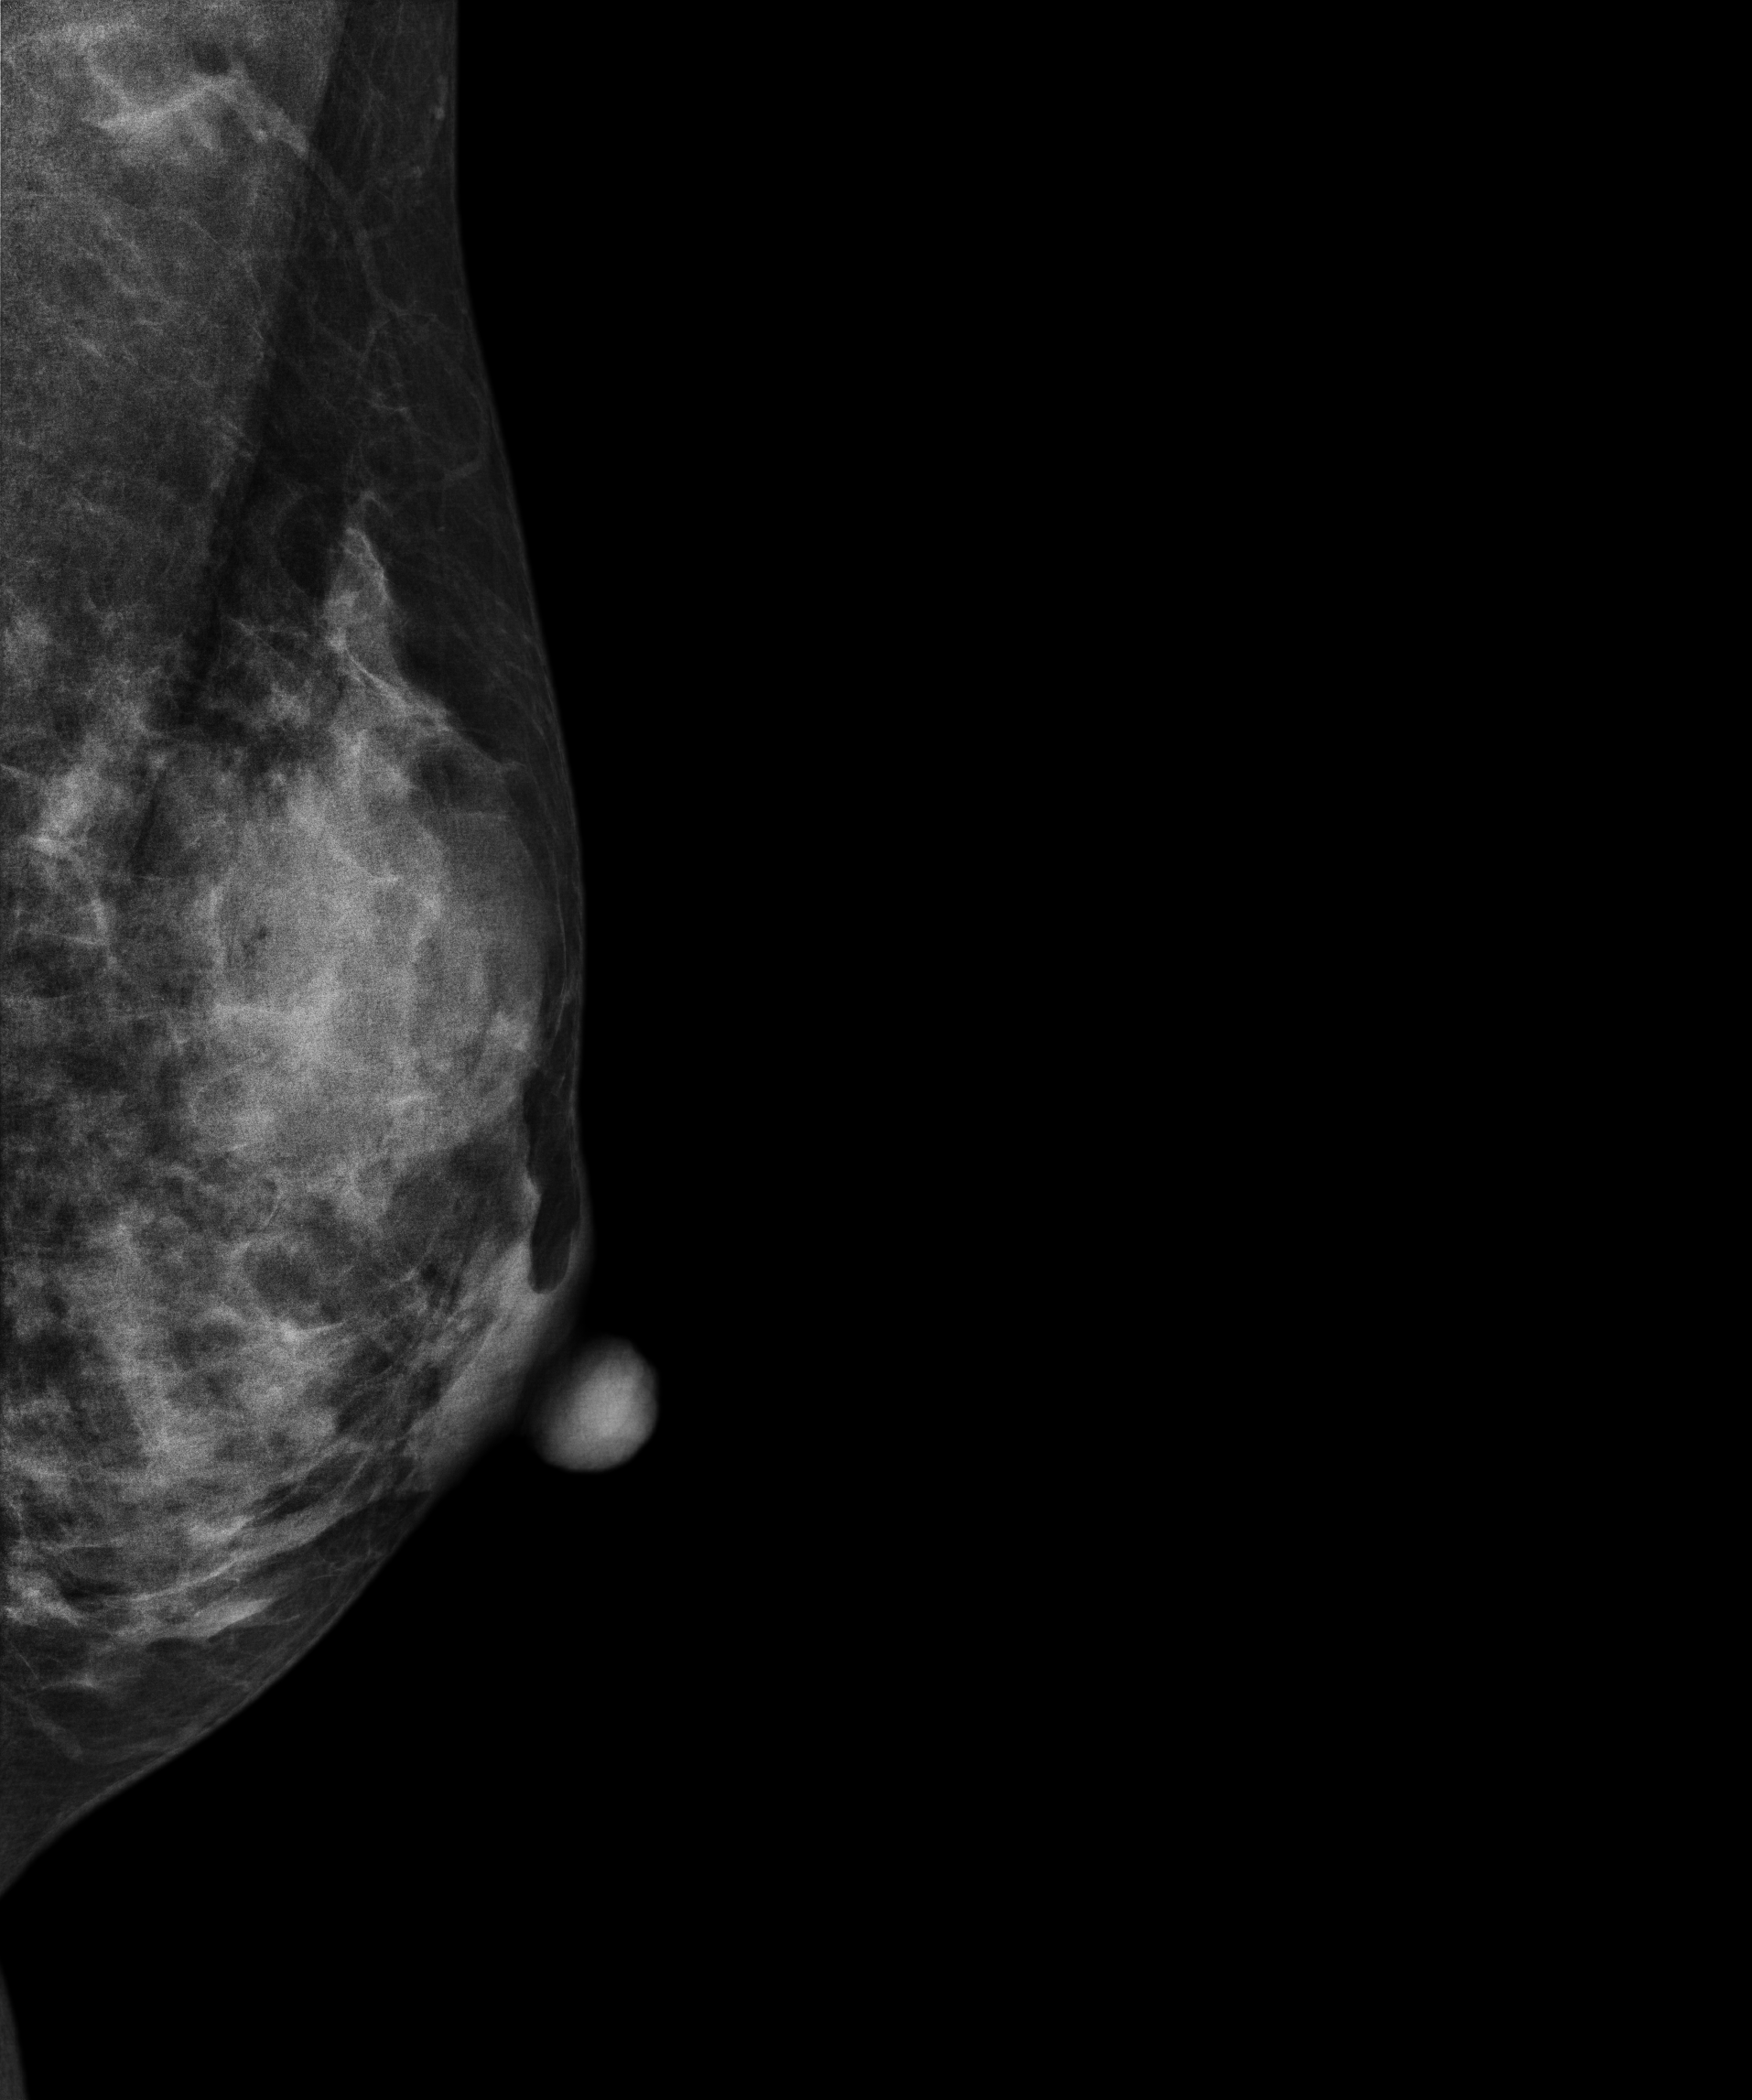
Mammogram, left breast, MLO view. 49-year-old patient.
Contralateral breast — no documented abnormality on this side.